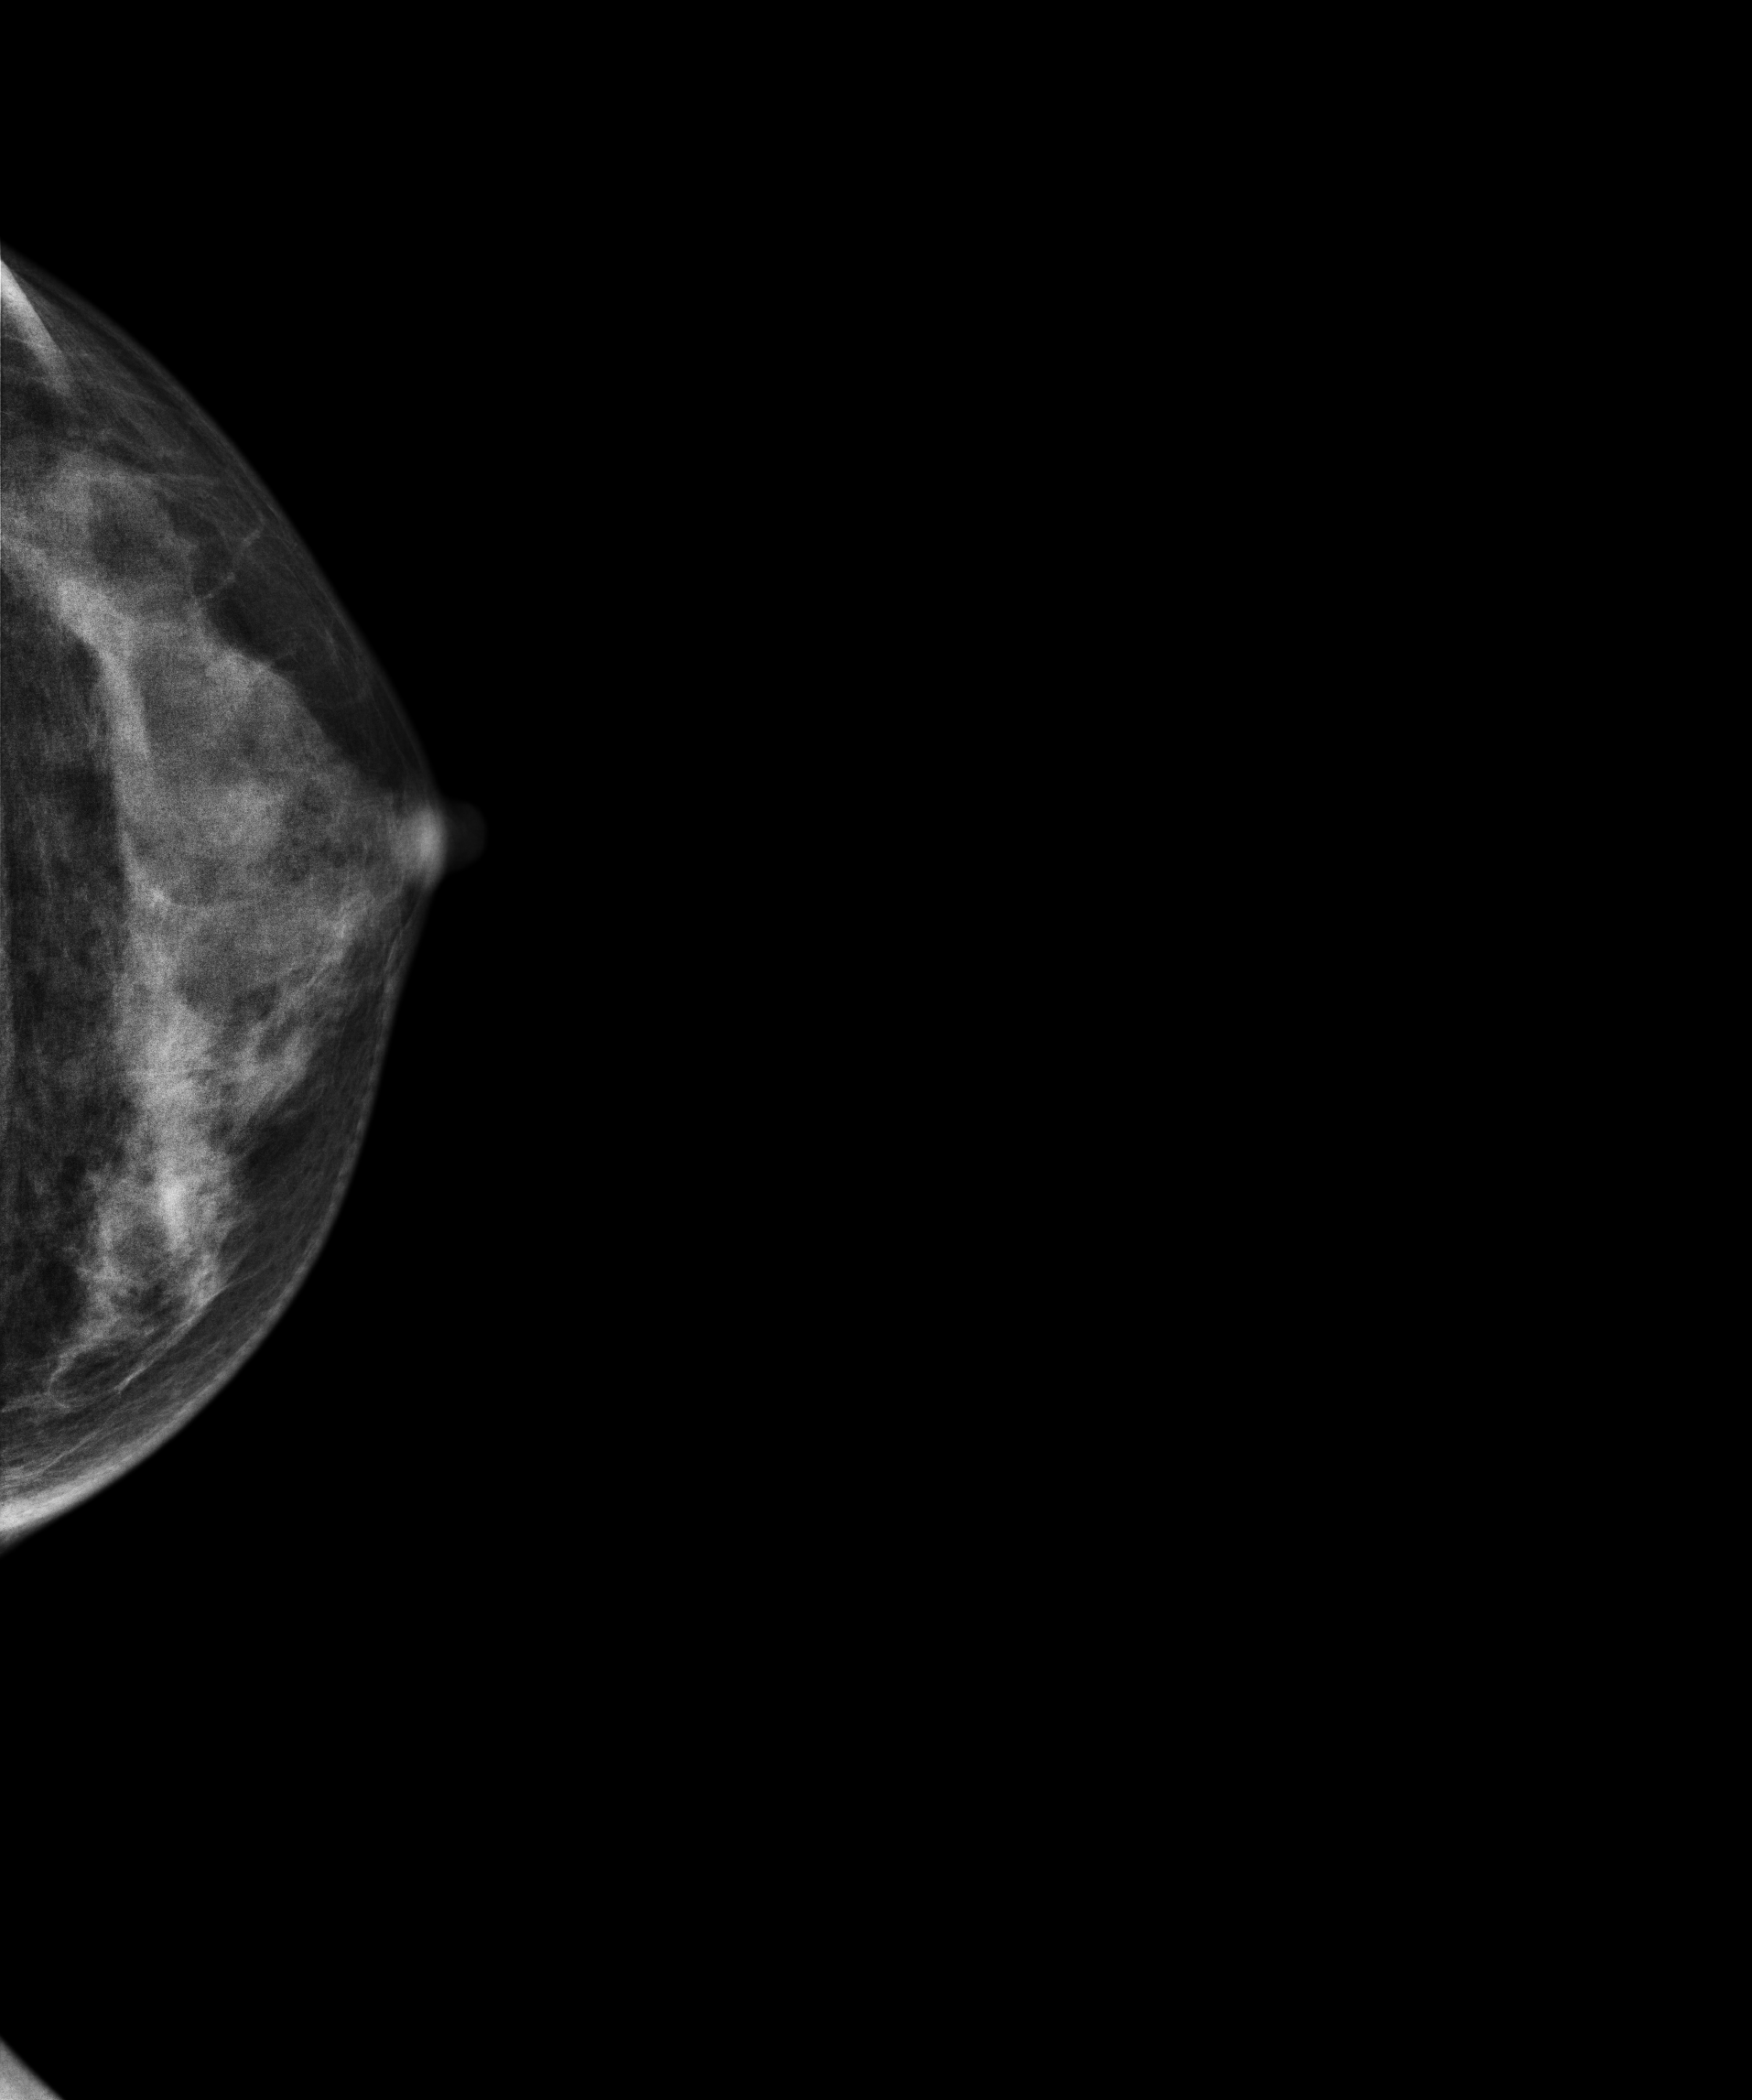
Digital mammography. Left breast, CC projection. 39 y/o patient.
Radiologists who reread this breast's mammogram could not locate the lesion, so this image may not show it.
This breast has a mass, biopsy-proven benign.